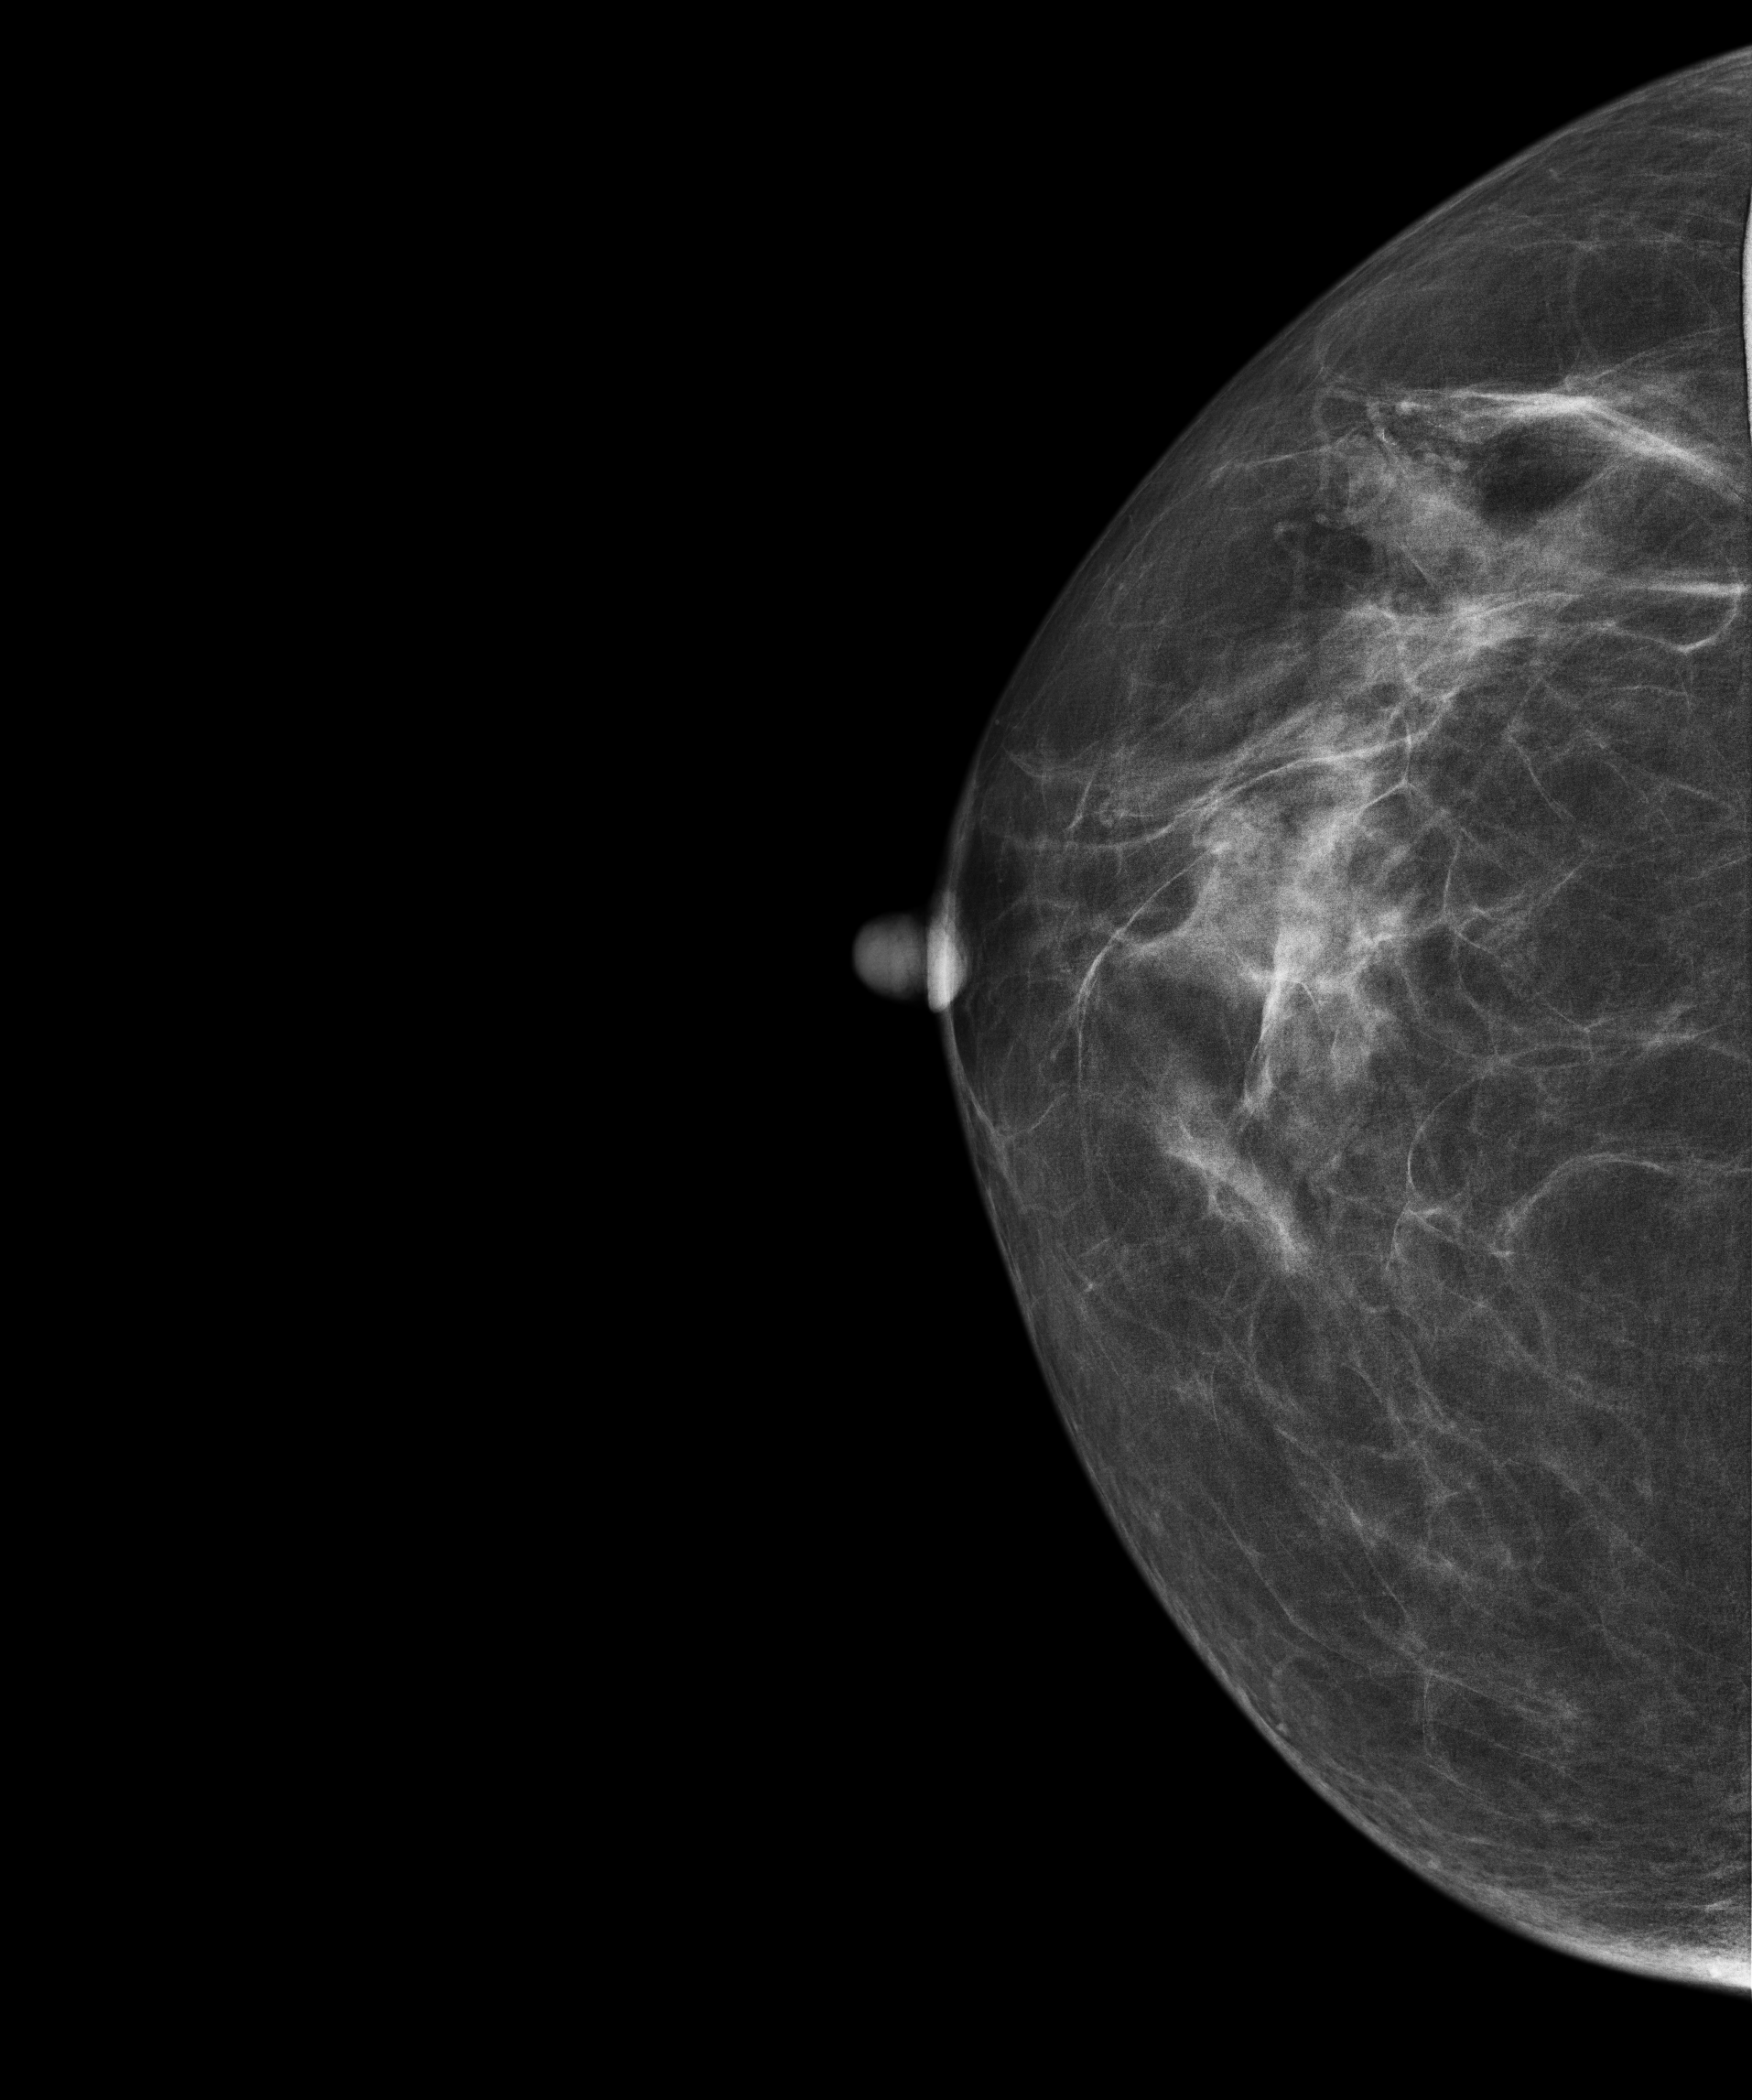
Right-breast mammogram, CC. 60-year-old patient.
Contralateral breast — no documented abnormality on this side.